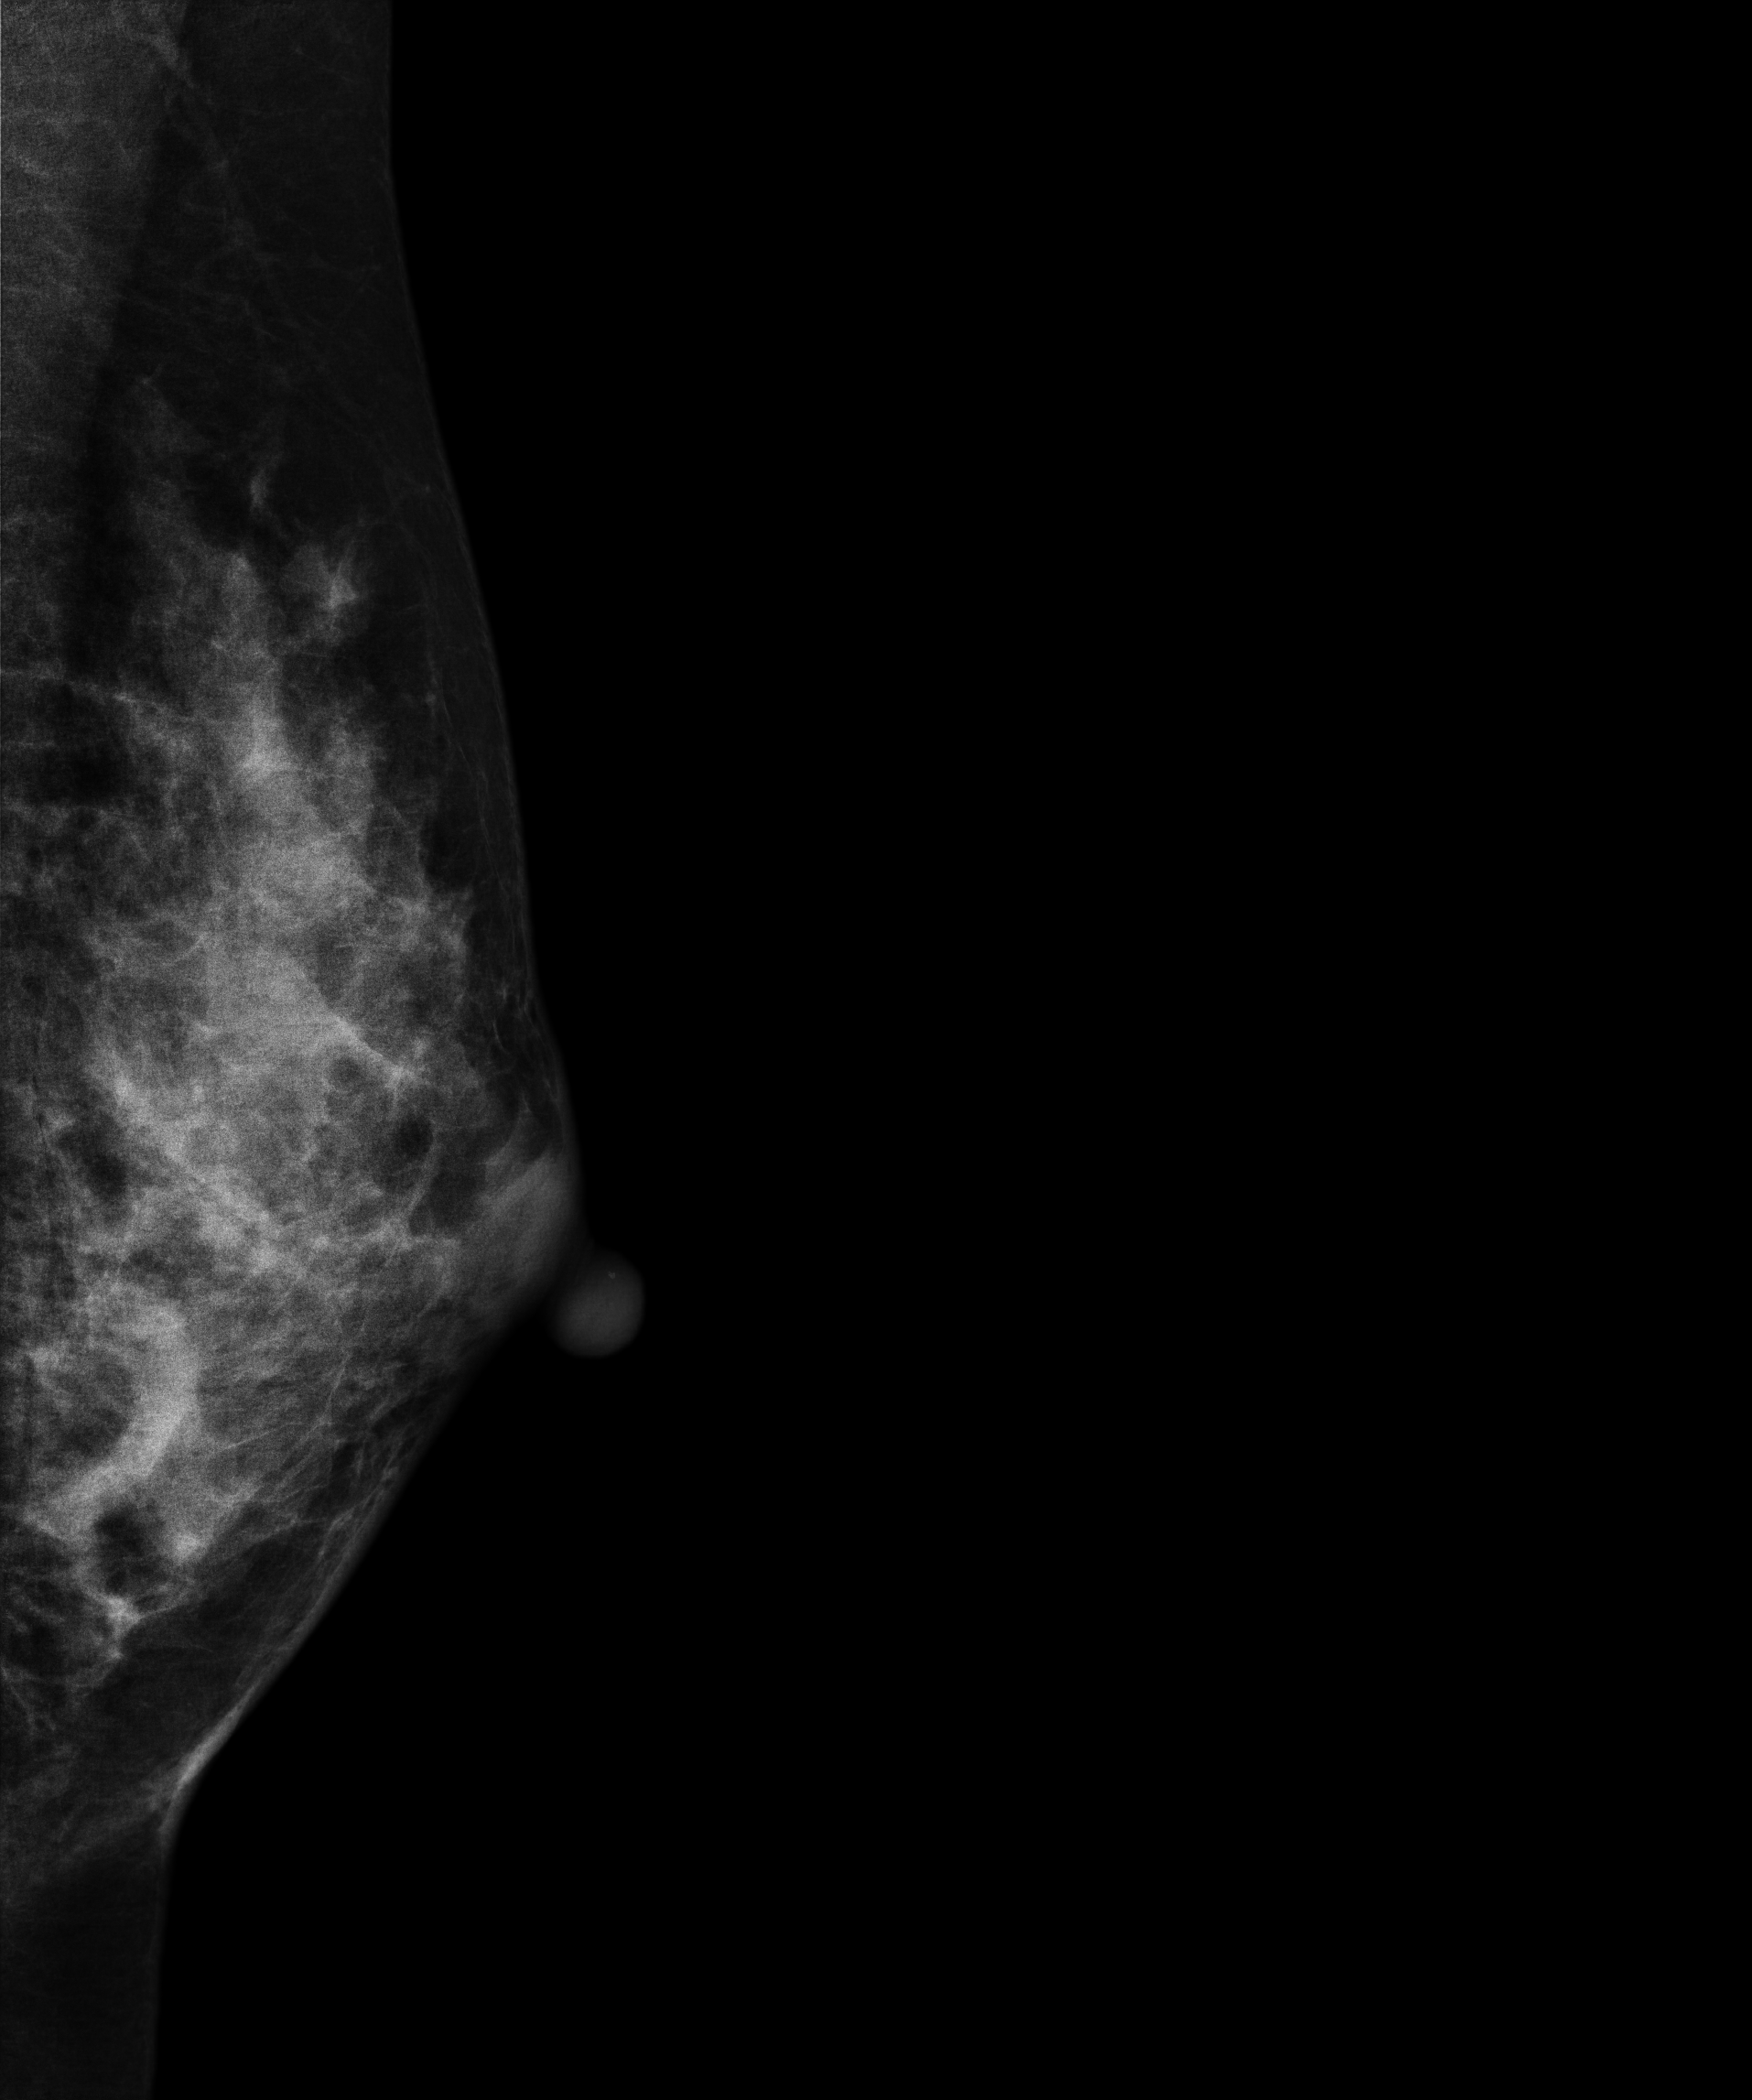
Digital mammography. Left breast, medio-lateral oblique projection. 42 y/o patient.
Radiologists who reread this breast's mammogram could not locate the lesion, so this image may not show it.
This breast has a mass, pathology-confirmed malignant.